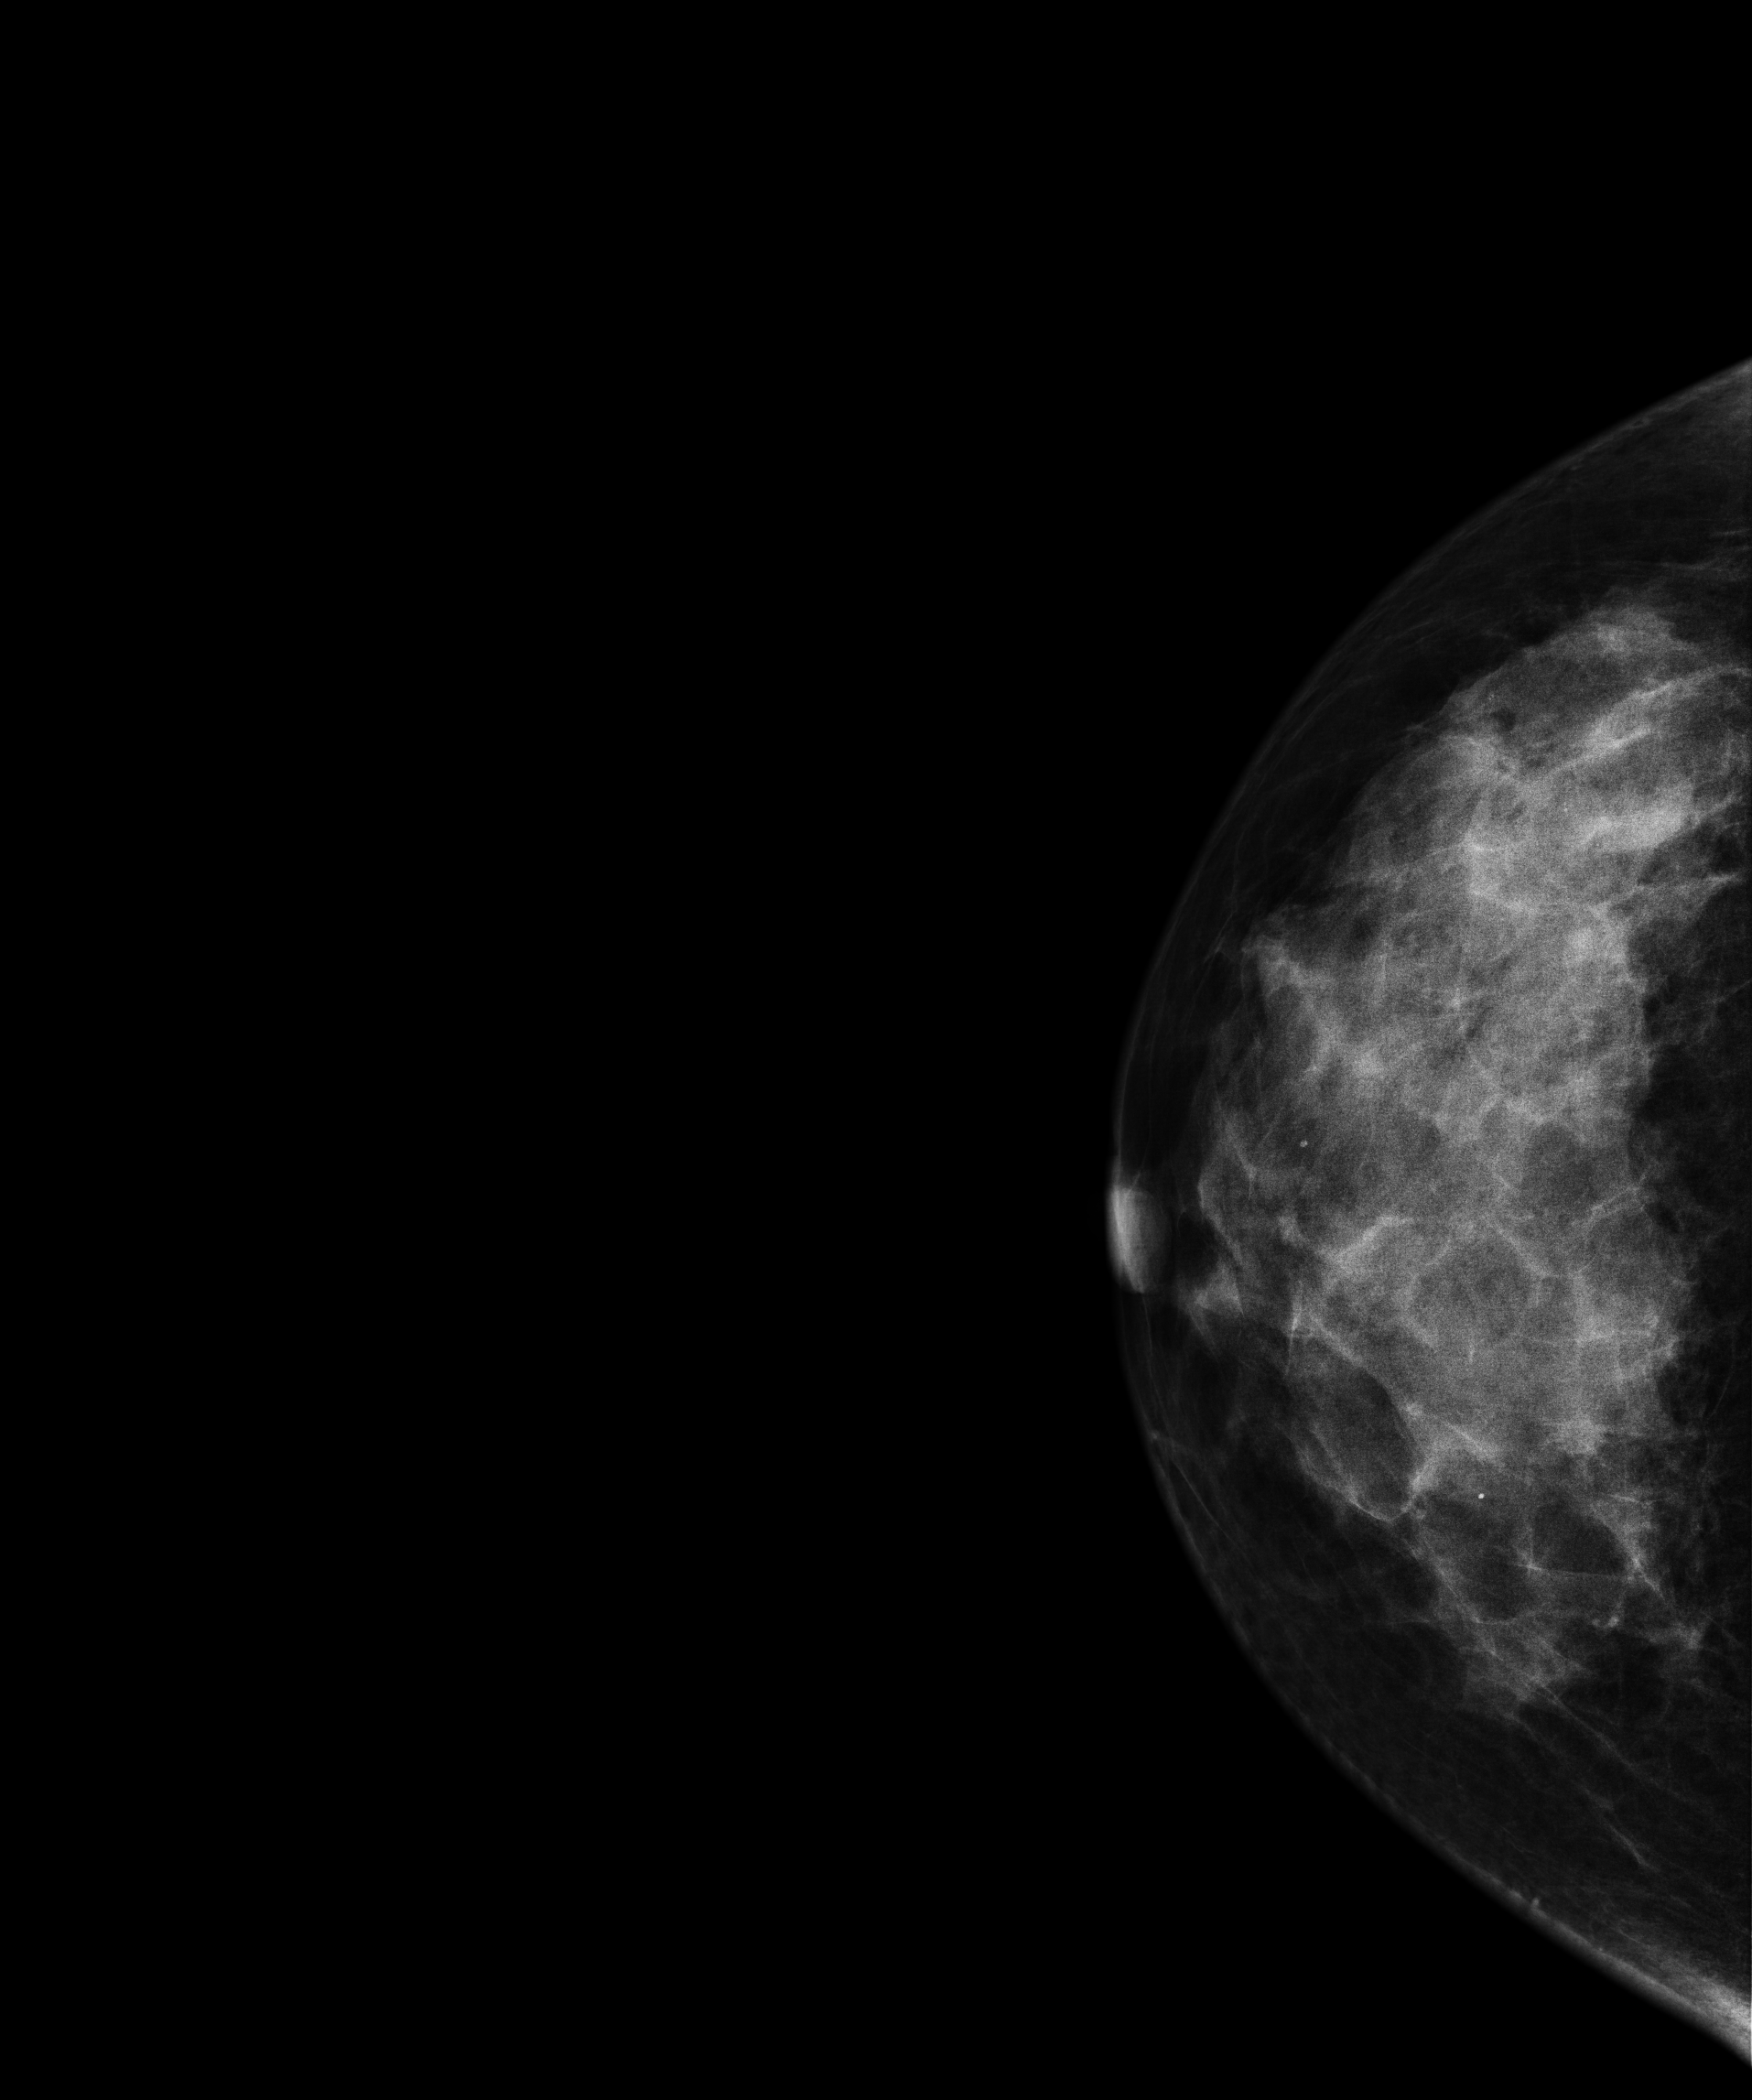
Digital mammography. Right breast, cranio-caudal projection. Patient age 49.
This breast has a mass, biopsy-proven malignant. Molecular subtype: luminal B.